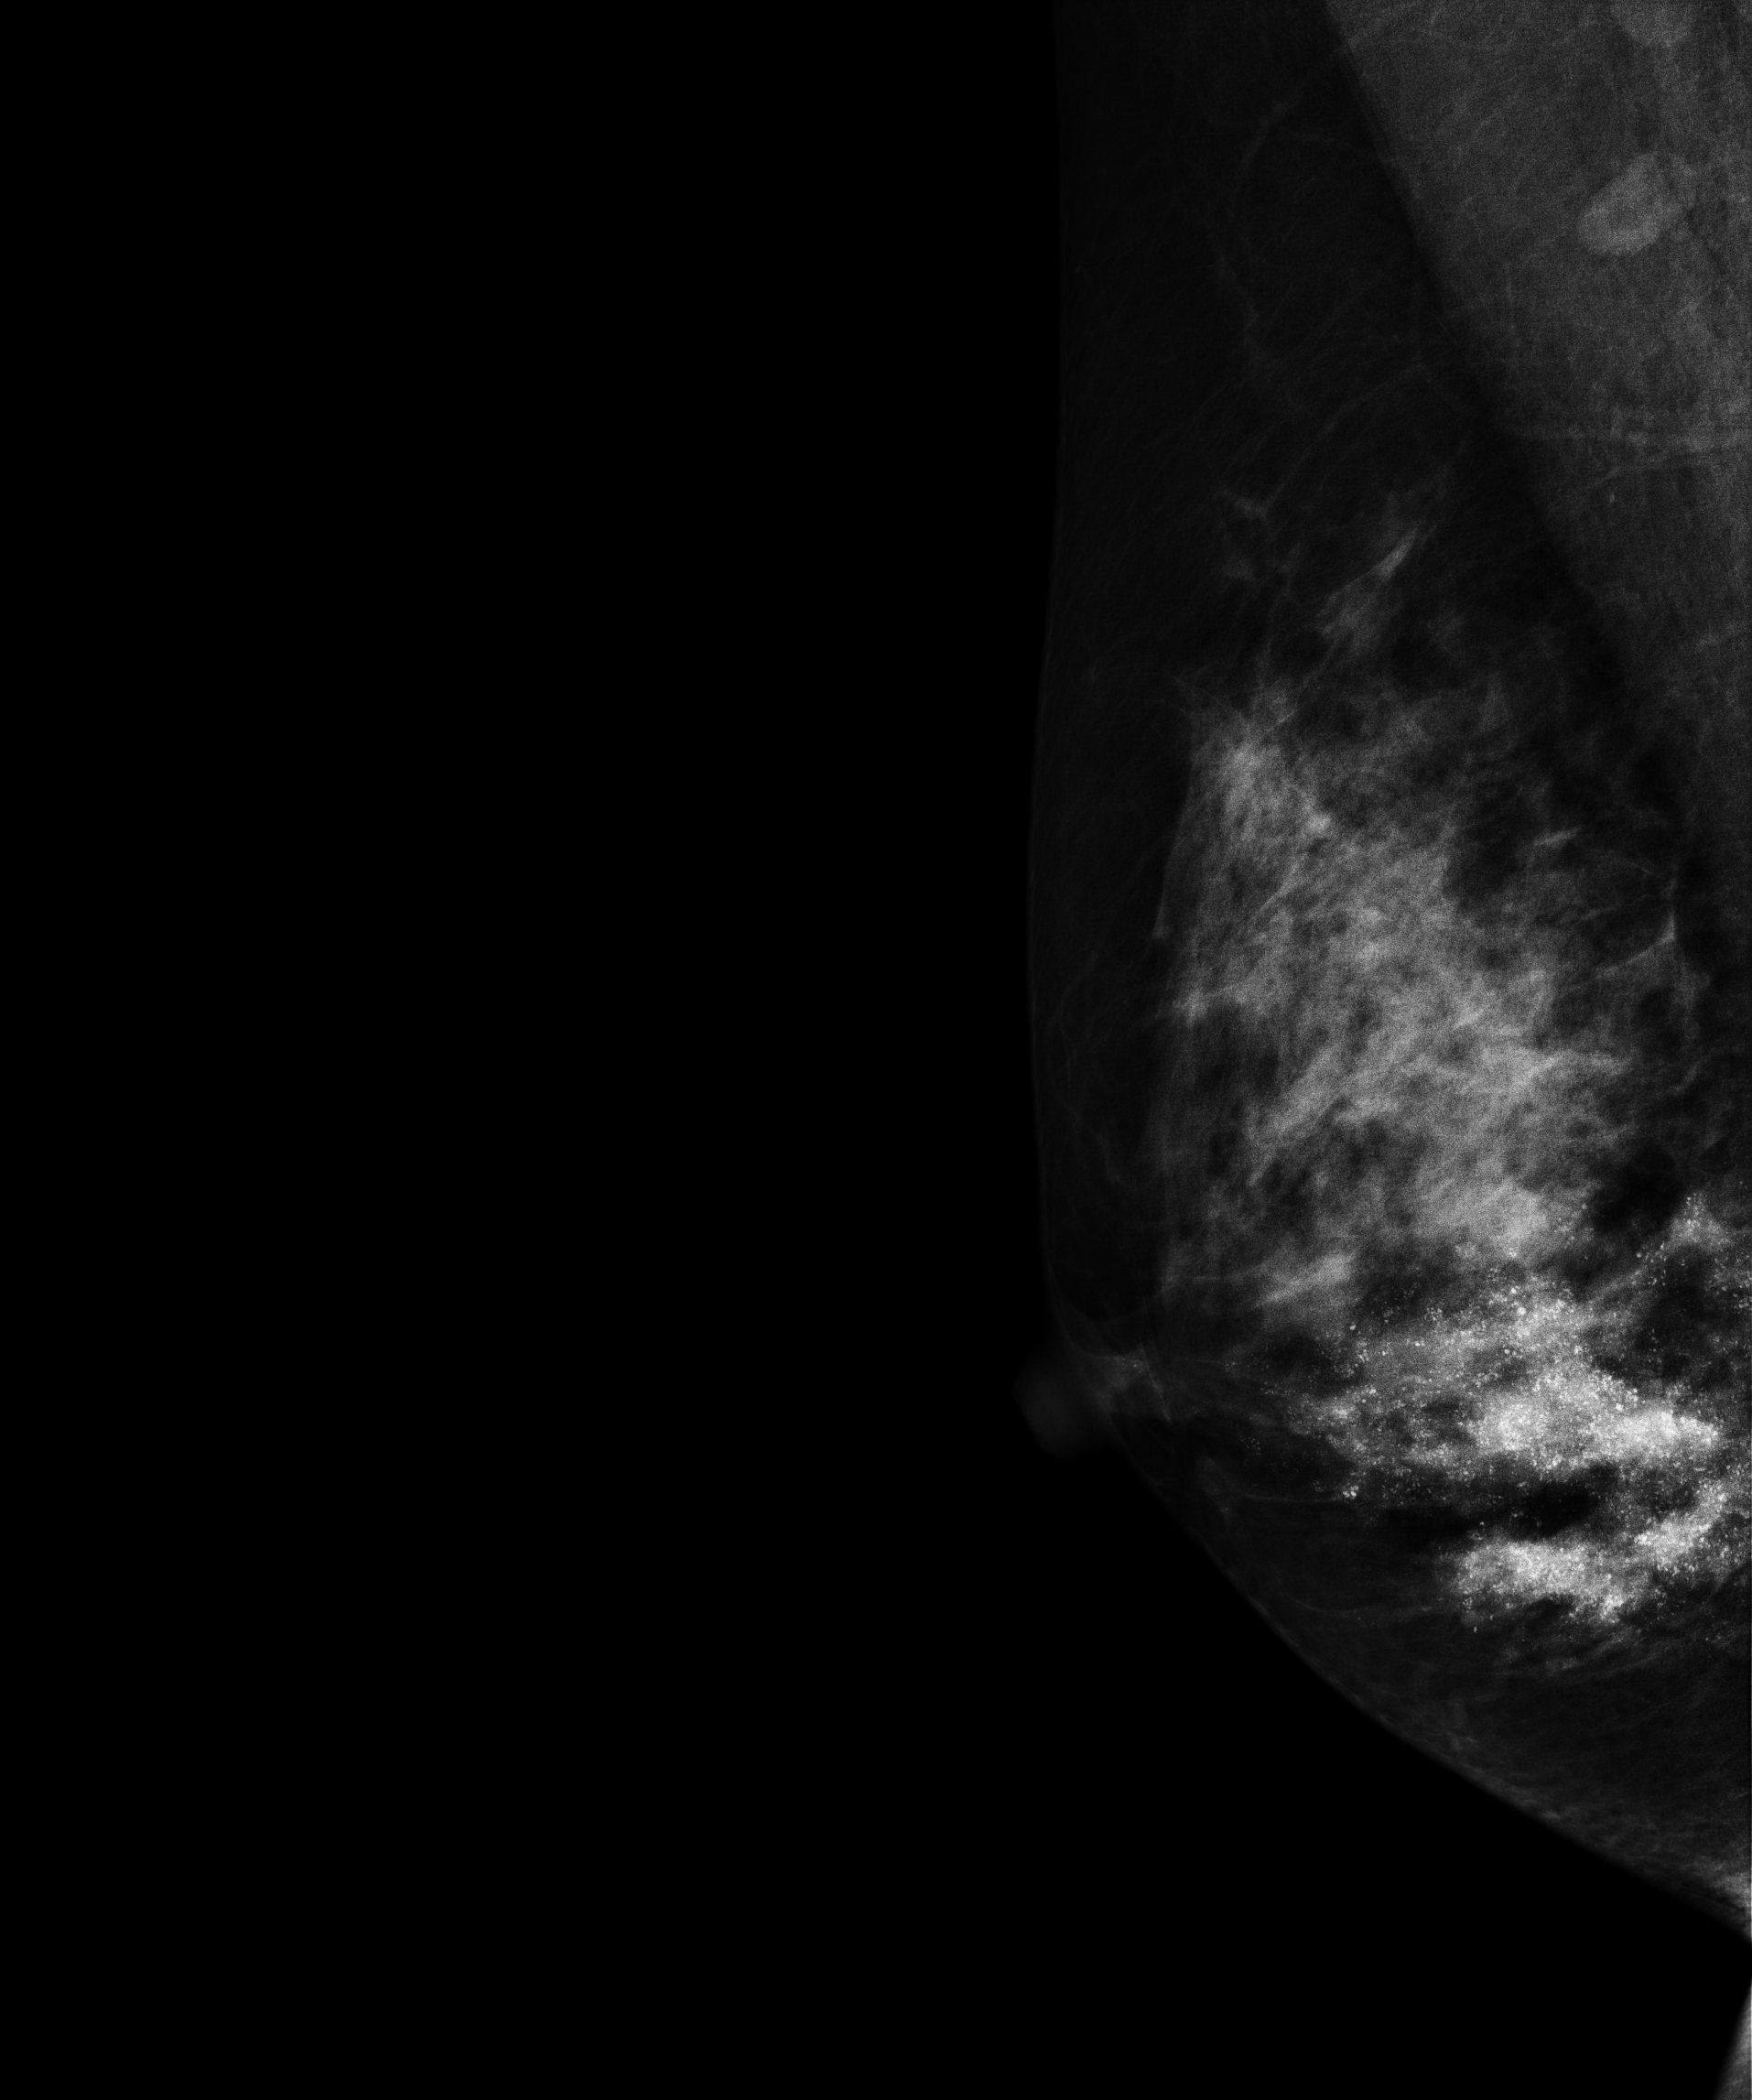
Right-breast mammogram, MLO. 42-year-old patient.
This breast has a mass and calcifications, biopsy-proven malignant. Molecular subtype: luminal B.